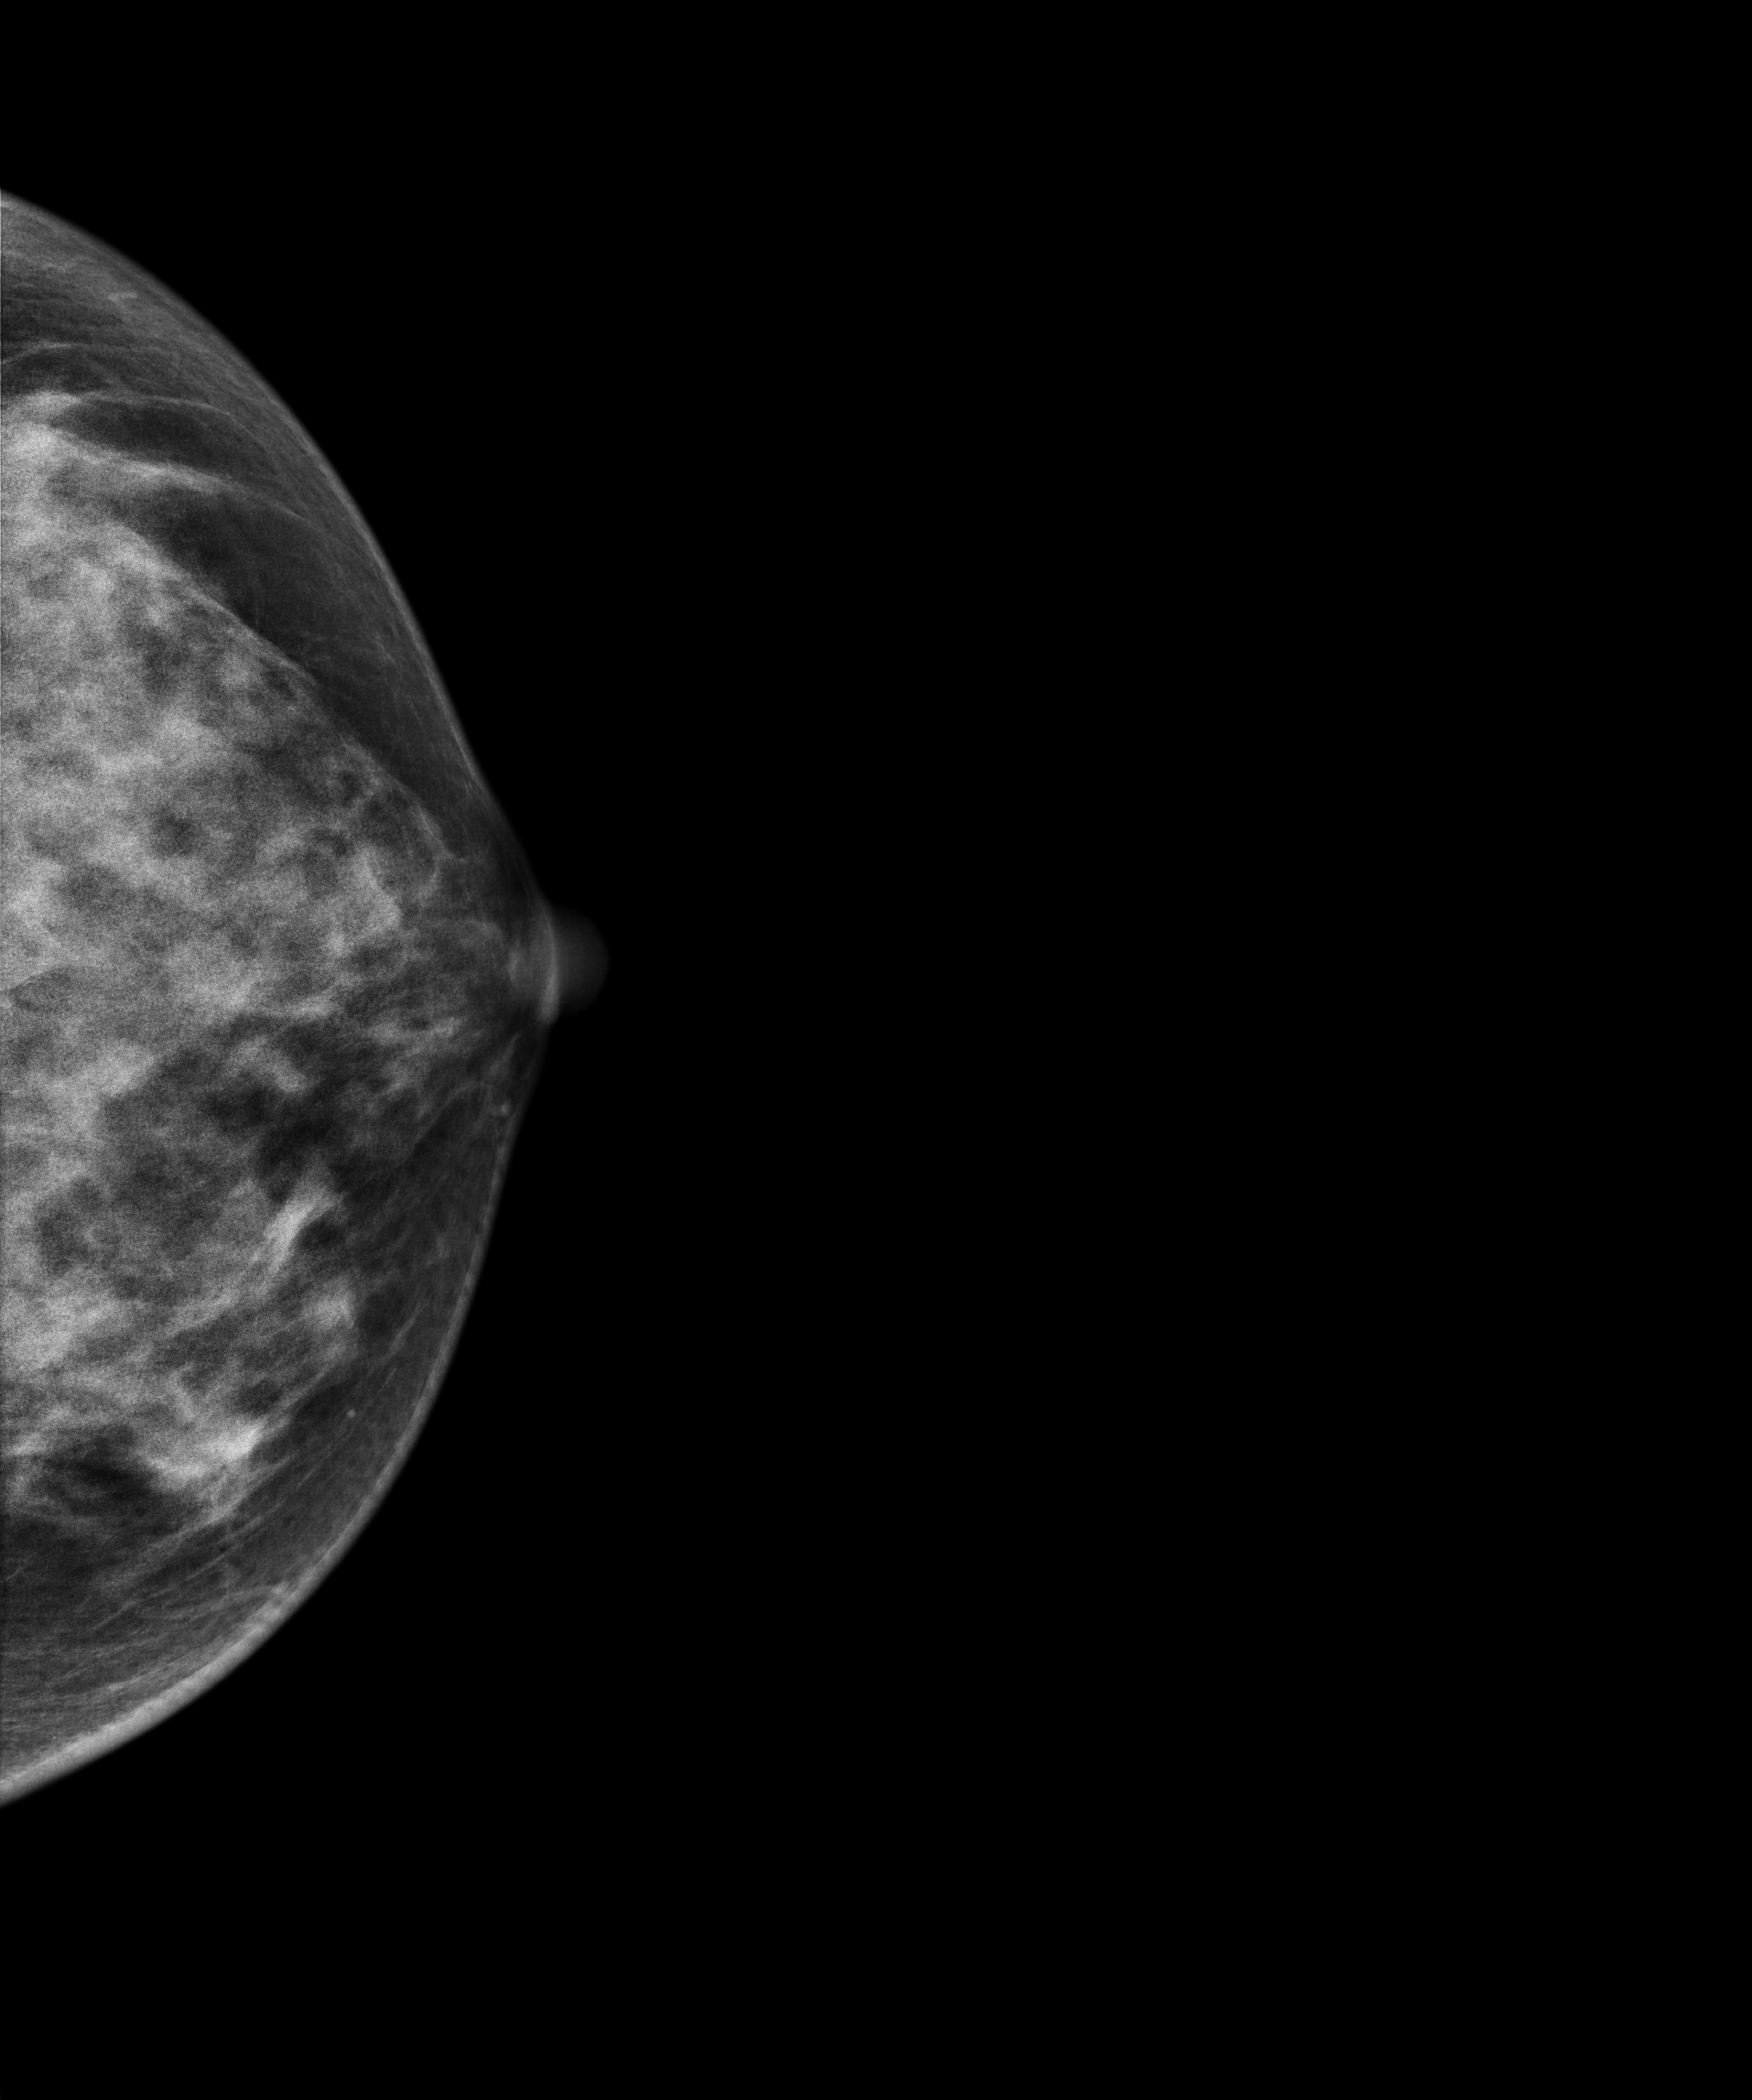
Mammogram, left breast, CC view. Patient age 33.
Contralateral breast — no documented abnormality on this side.